Left-breast mammogram, medio-lateral oblique. 47 y/o patient.
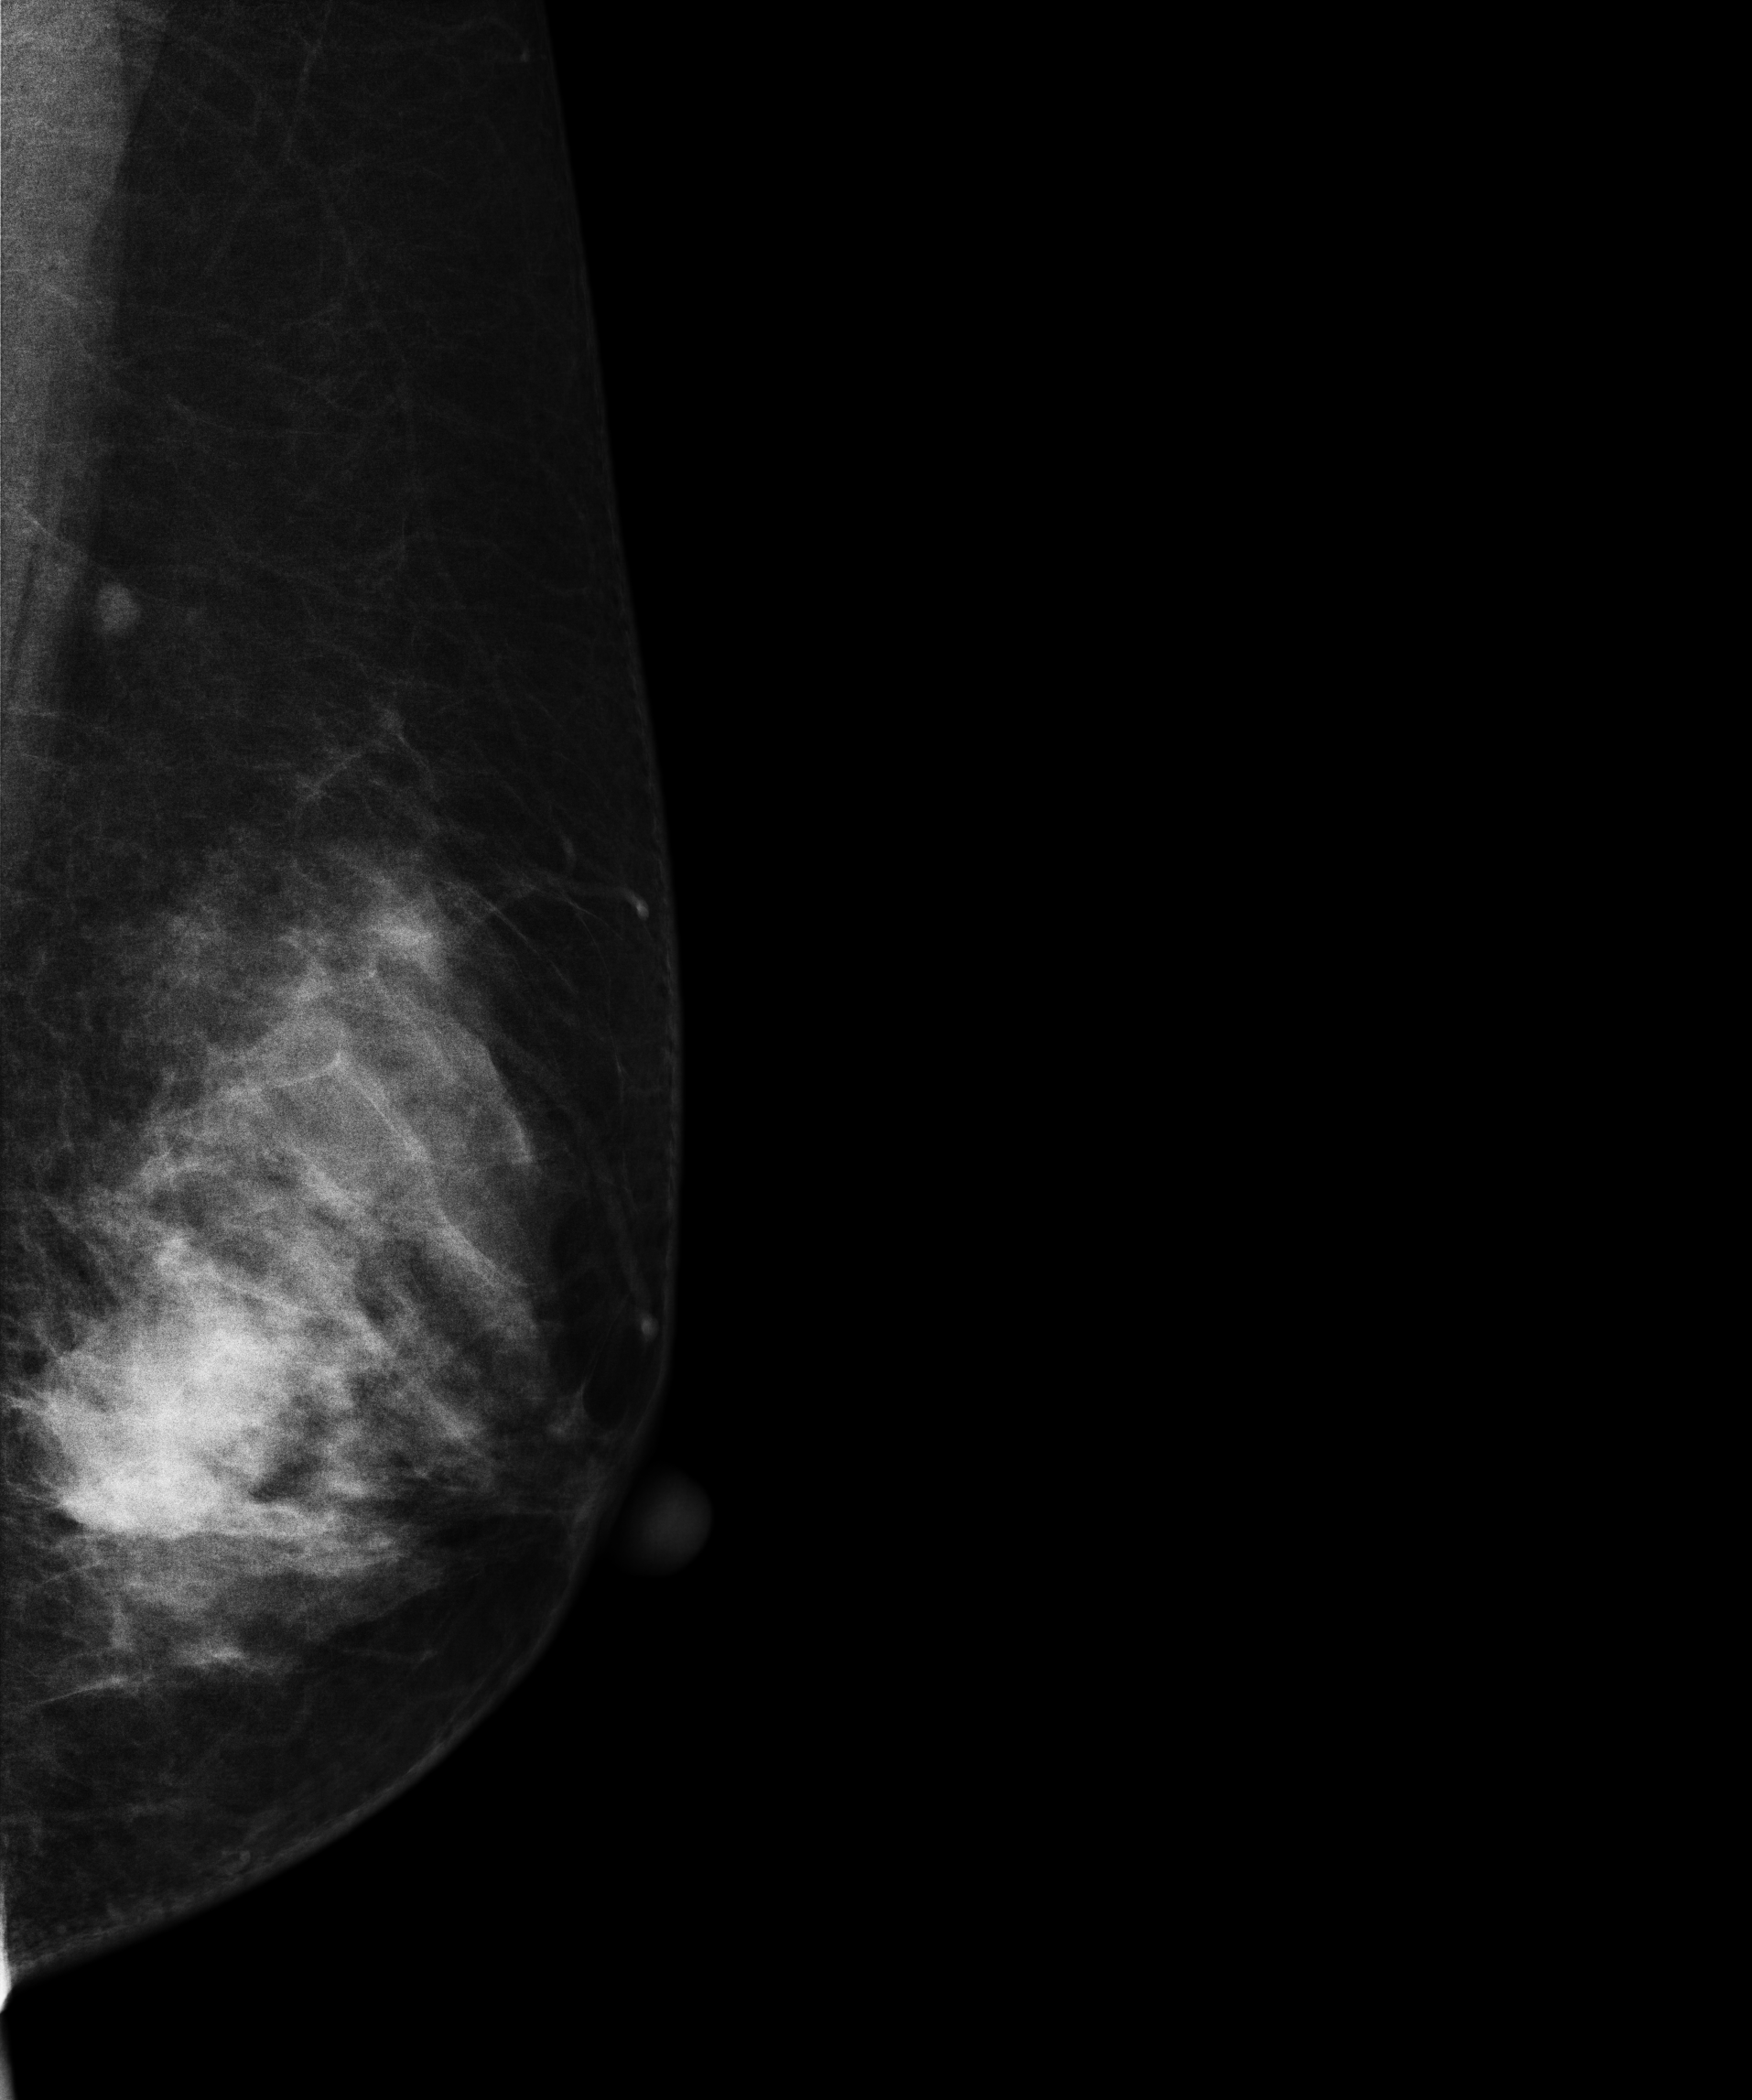
This breast has a mass, histologically confirmed malignant.